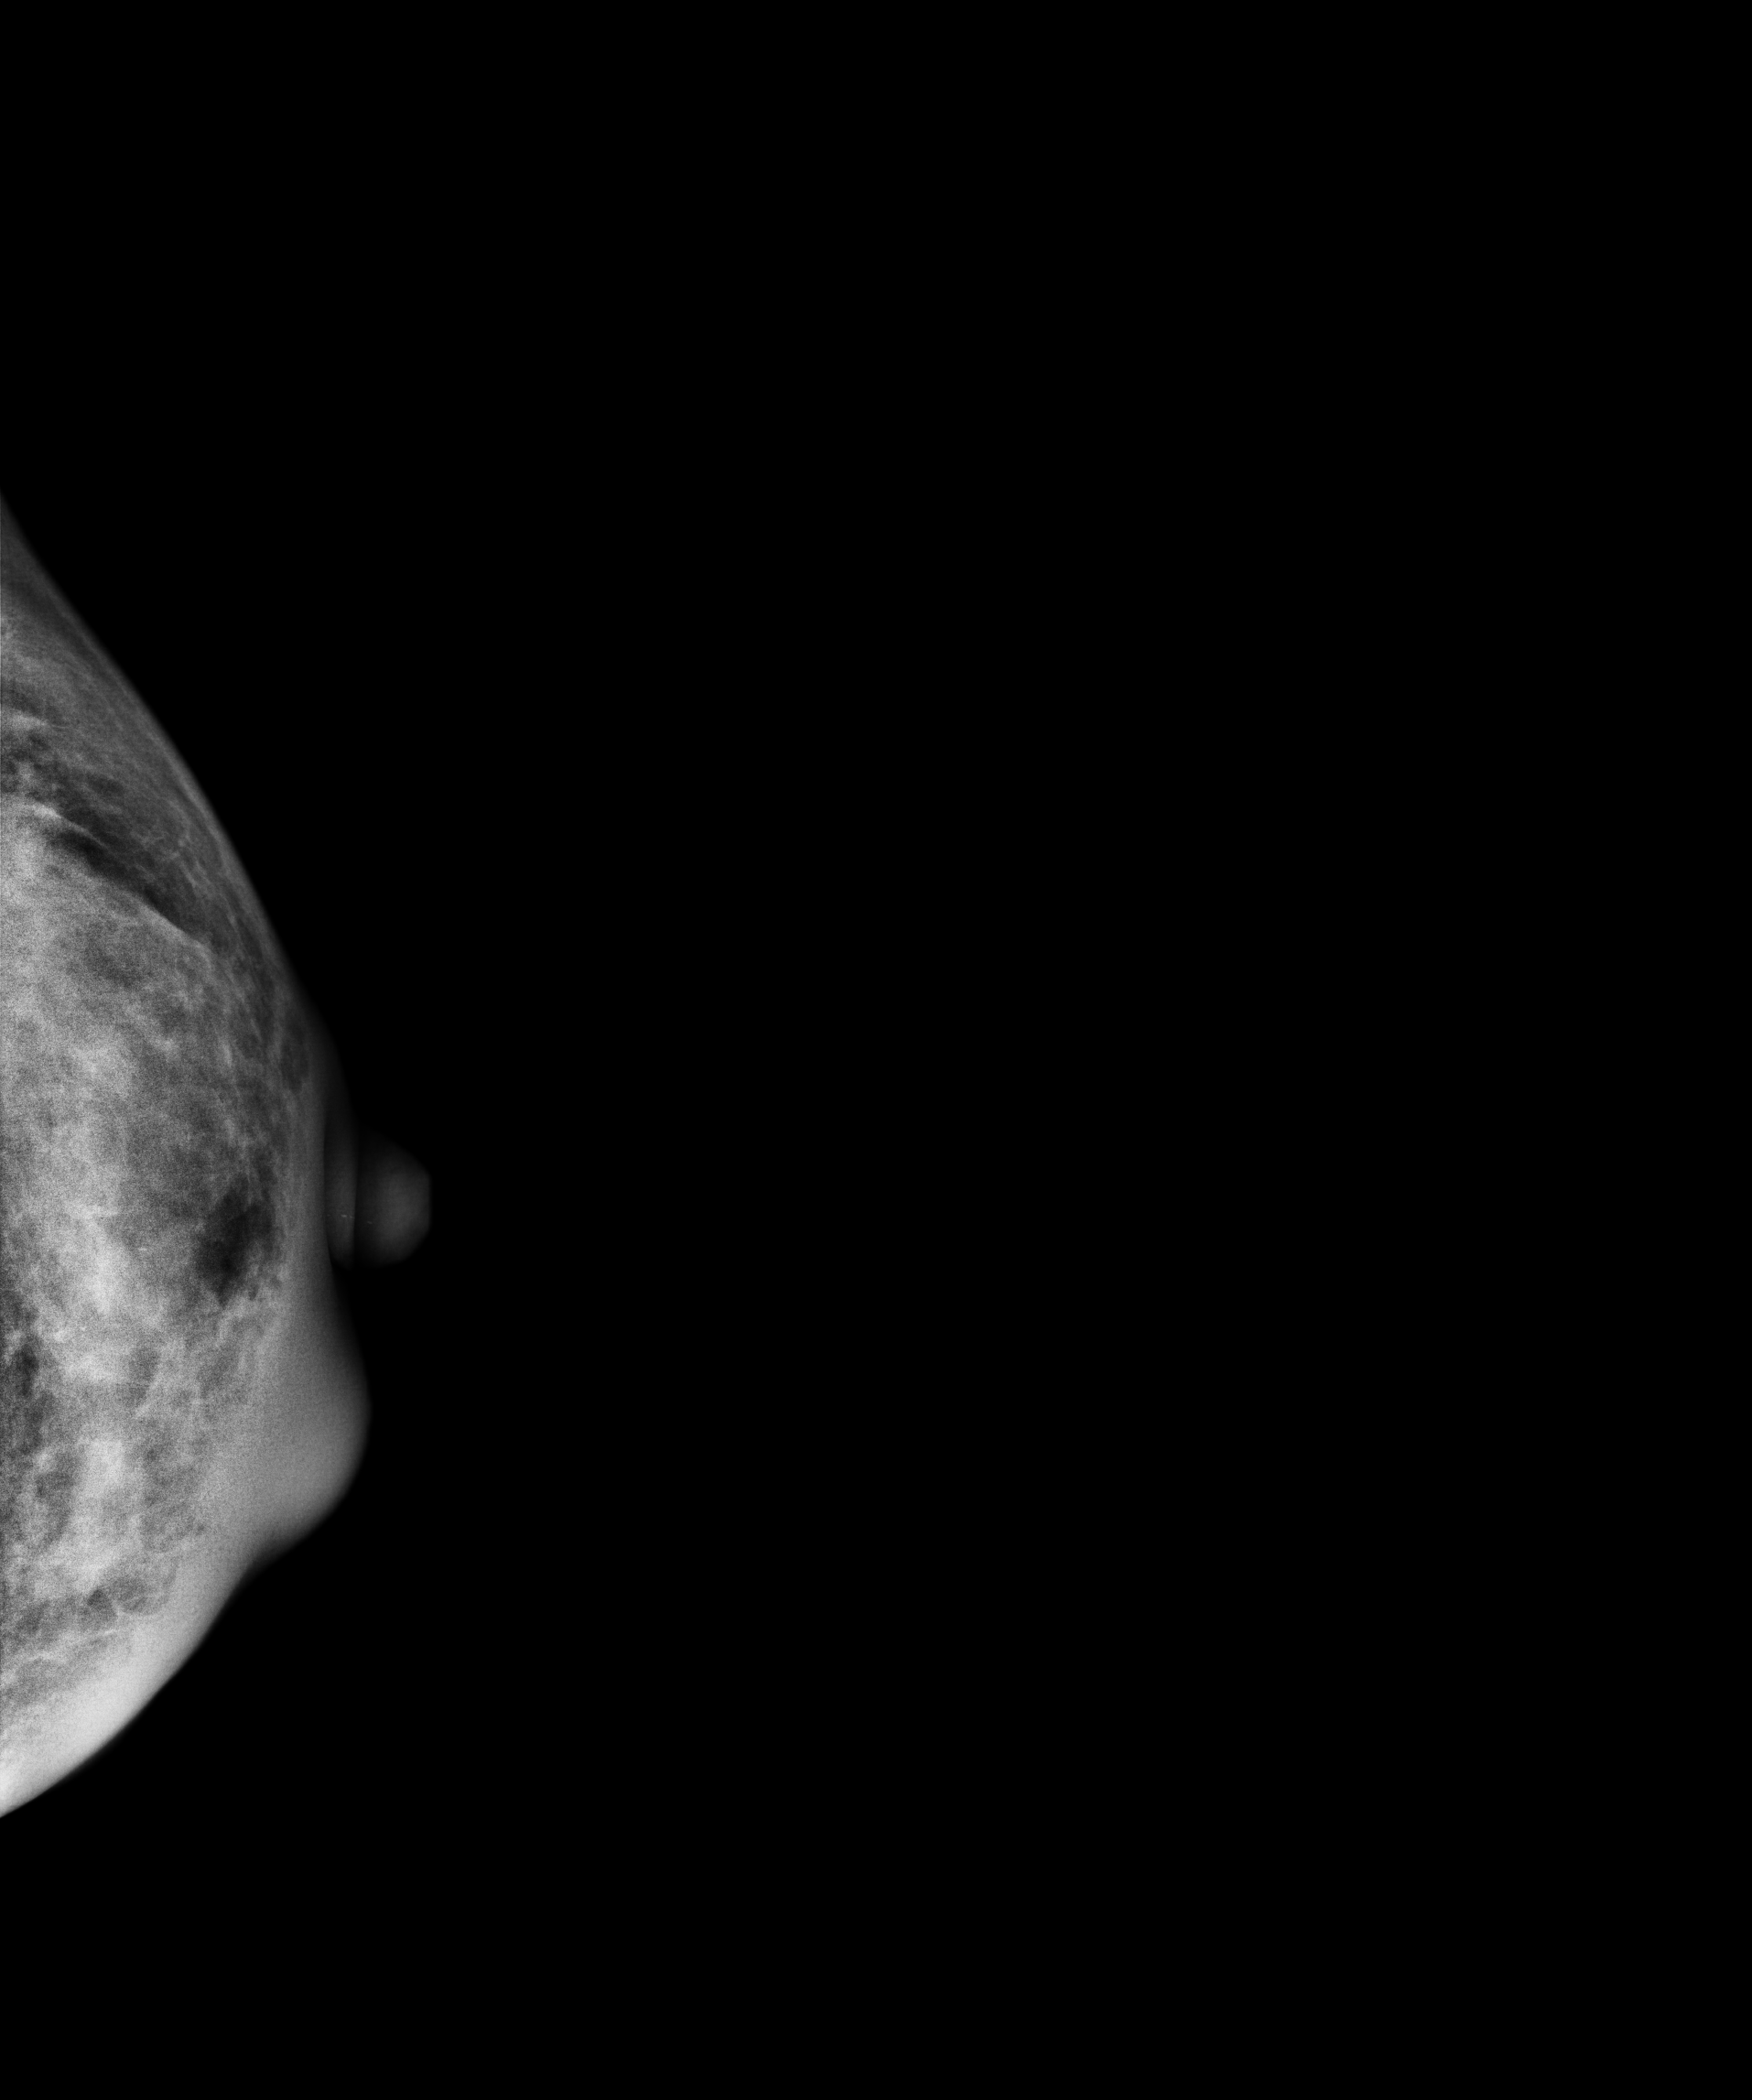
Mammogram, left breast, cranio-caudal view. 30 y/o patient.
This breast has a mass, biopsy-confirmed malignant. Molecular subtype: HER2-enriched.